MLO mammogram of the left breast. Patient age 44.
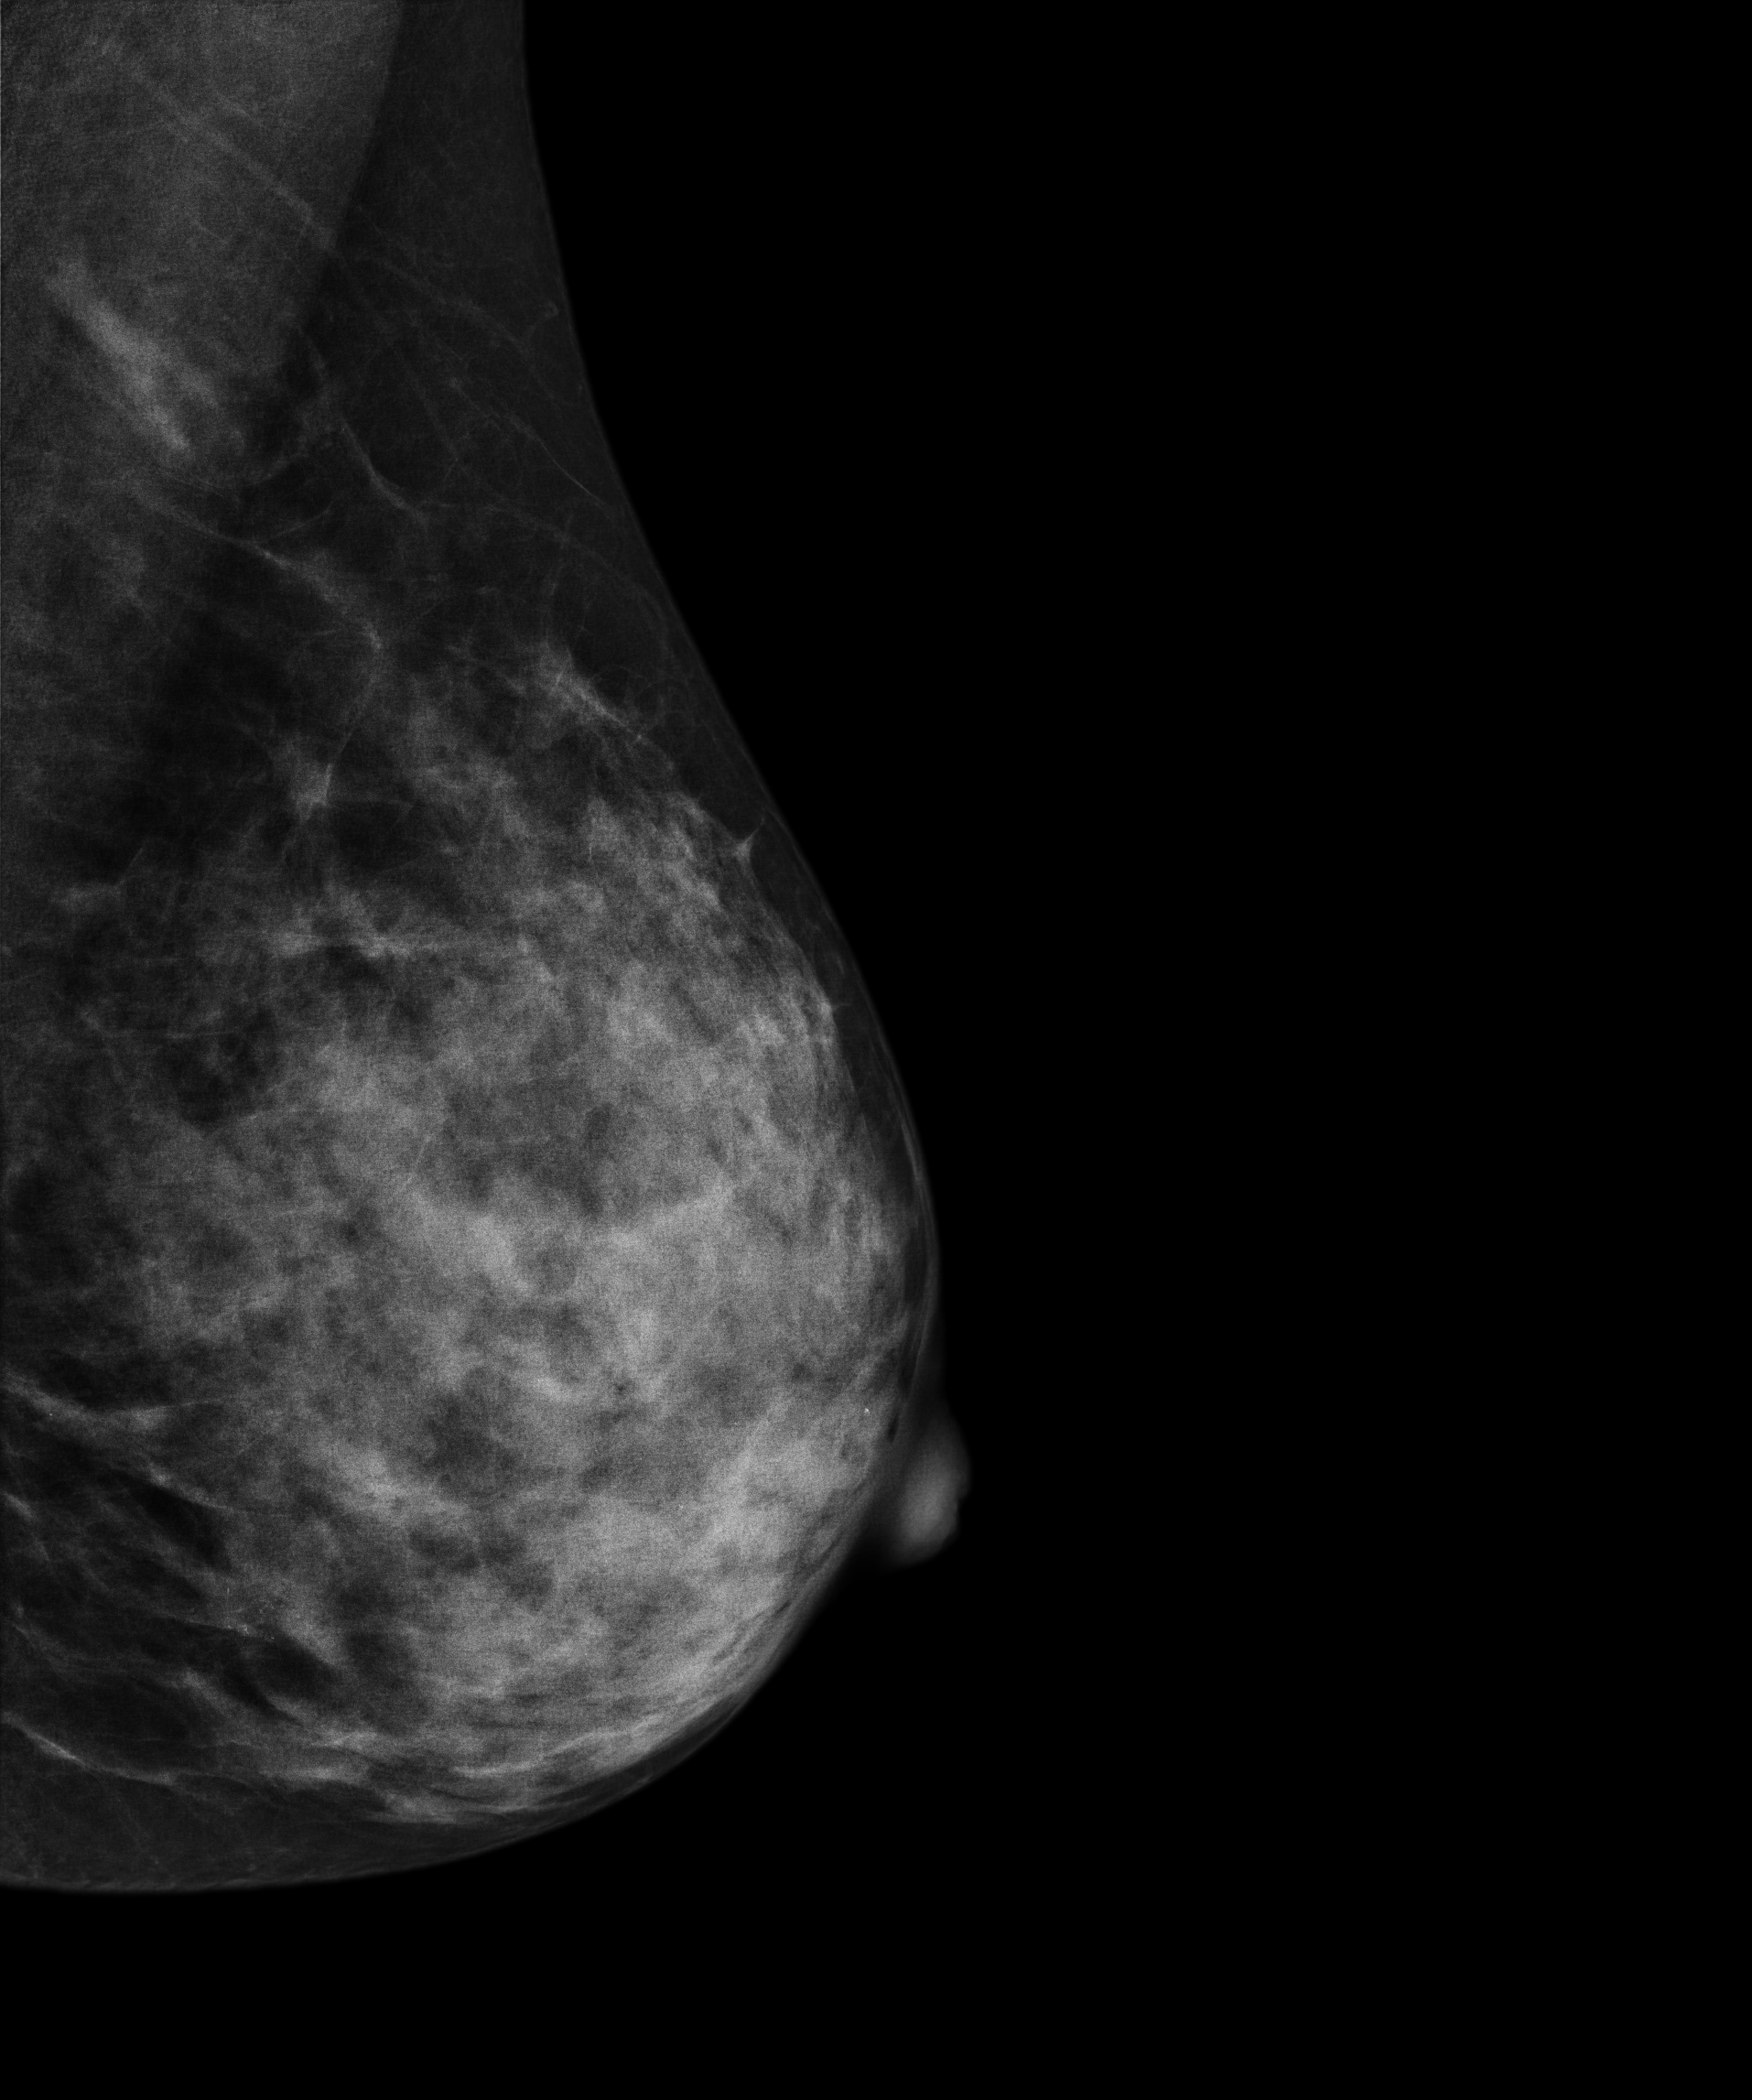
Contralateral breast — no documented abnormality on this side.